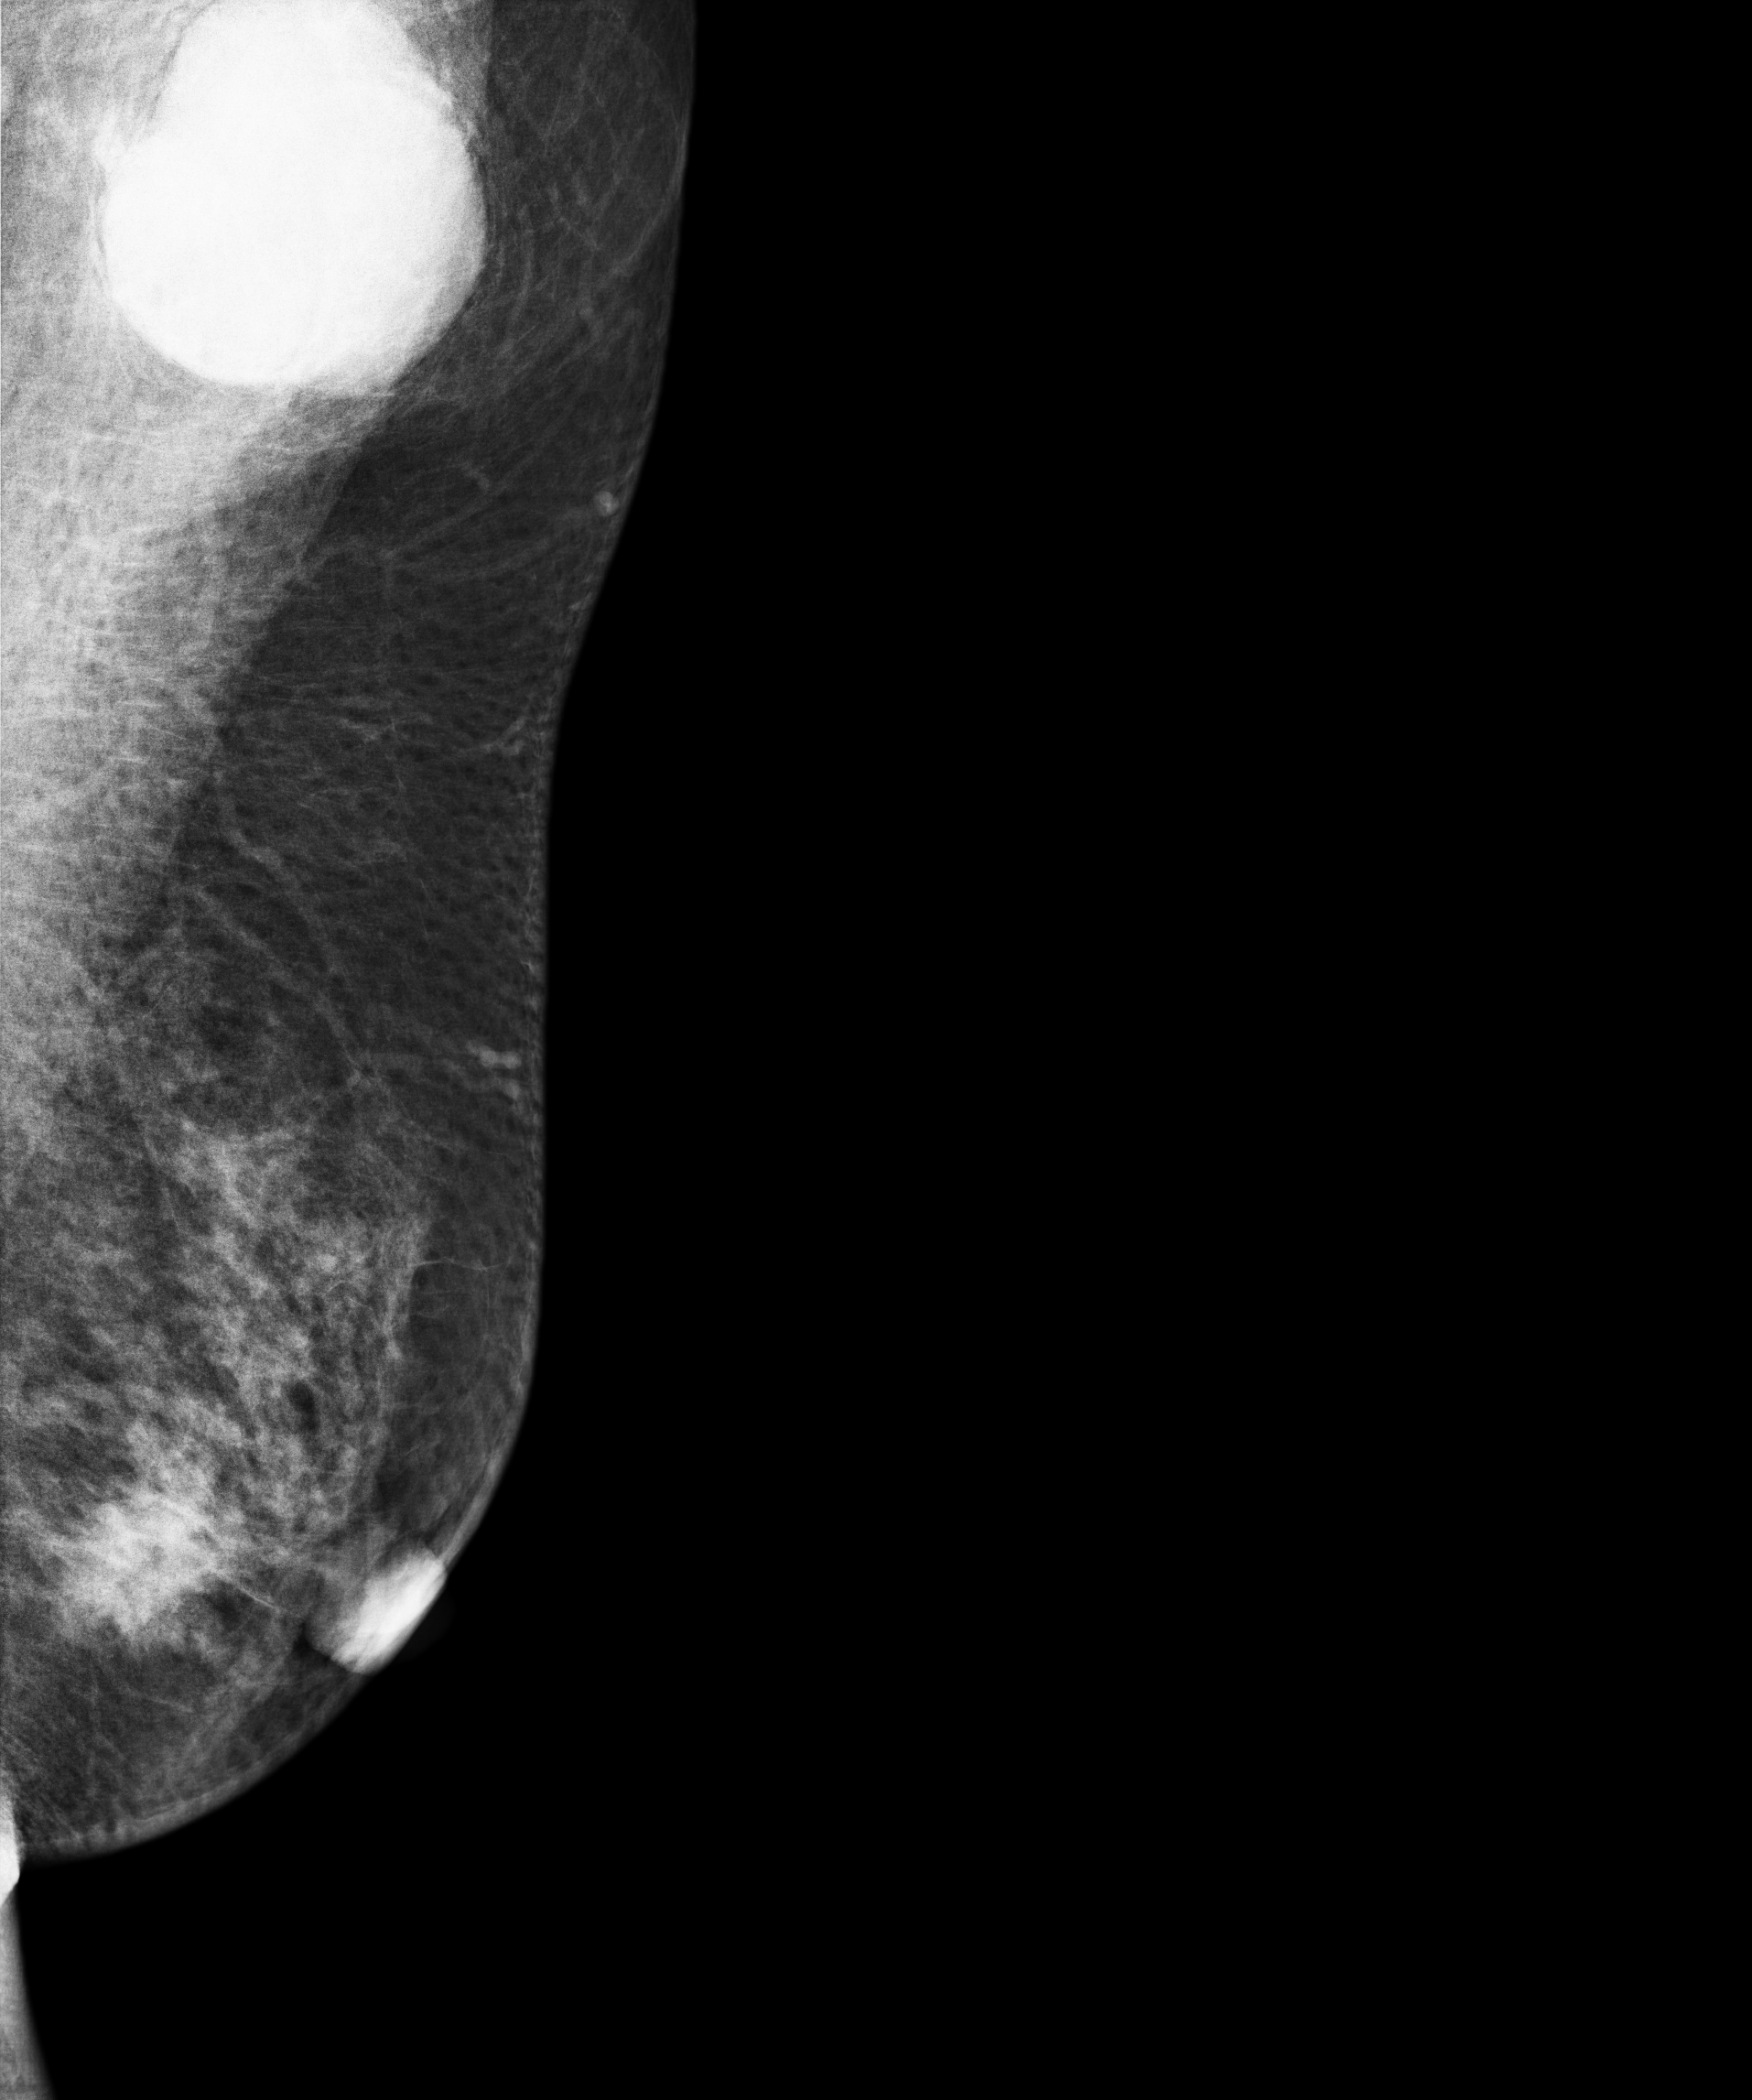
MLO mammogram of the left breast. 52-year-old patient.
This breast has a mass, histologically confirmed malignant. Molecular subtype: luminal A.